Right-breast mammogram, CC. 47-year-old patient.
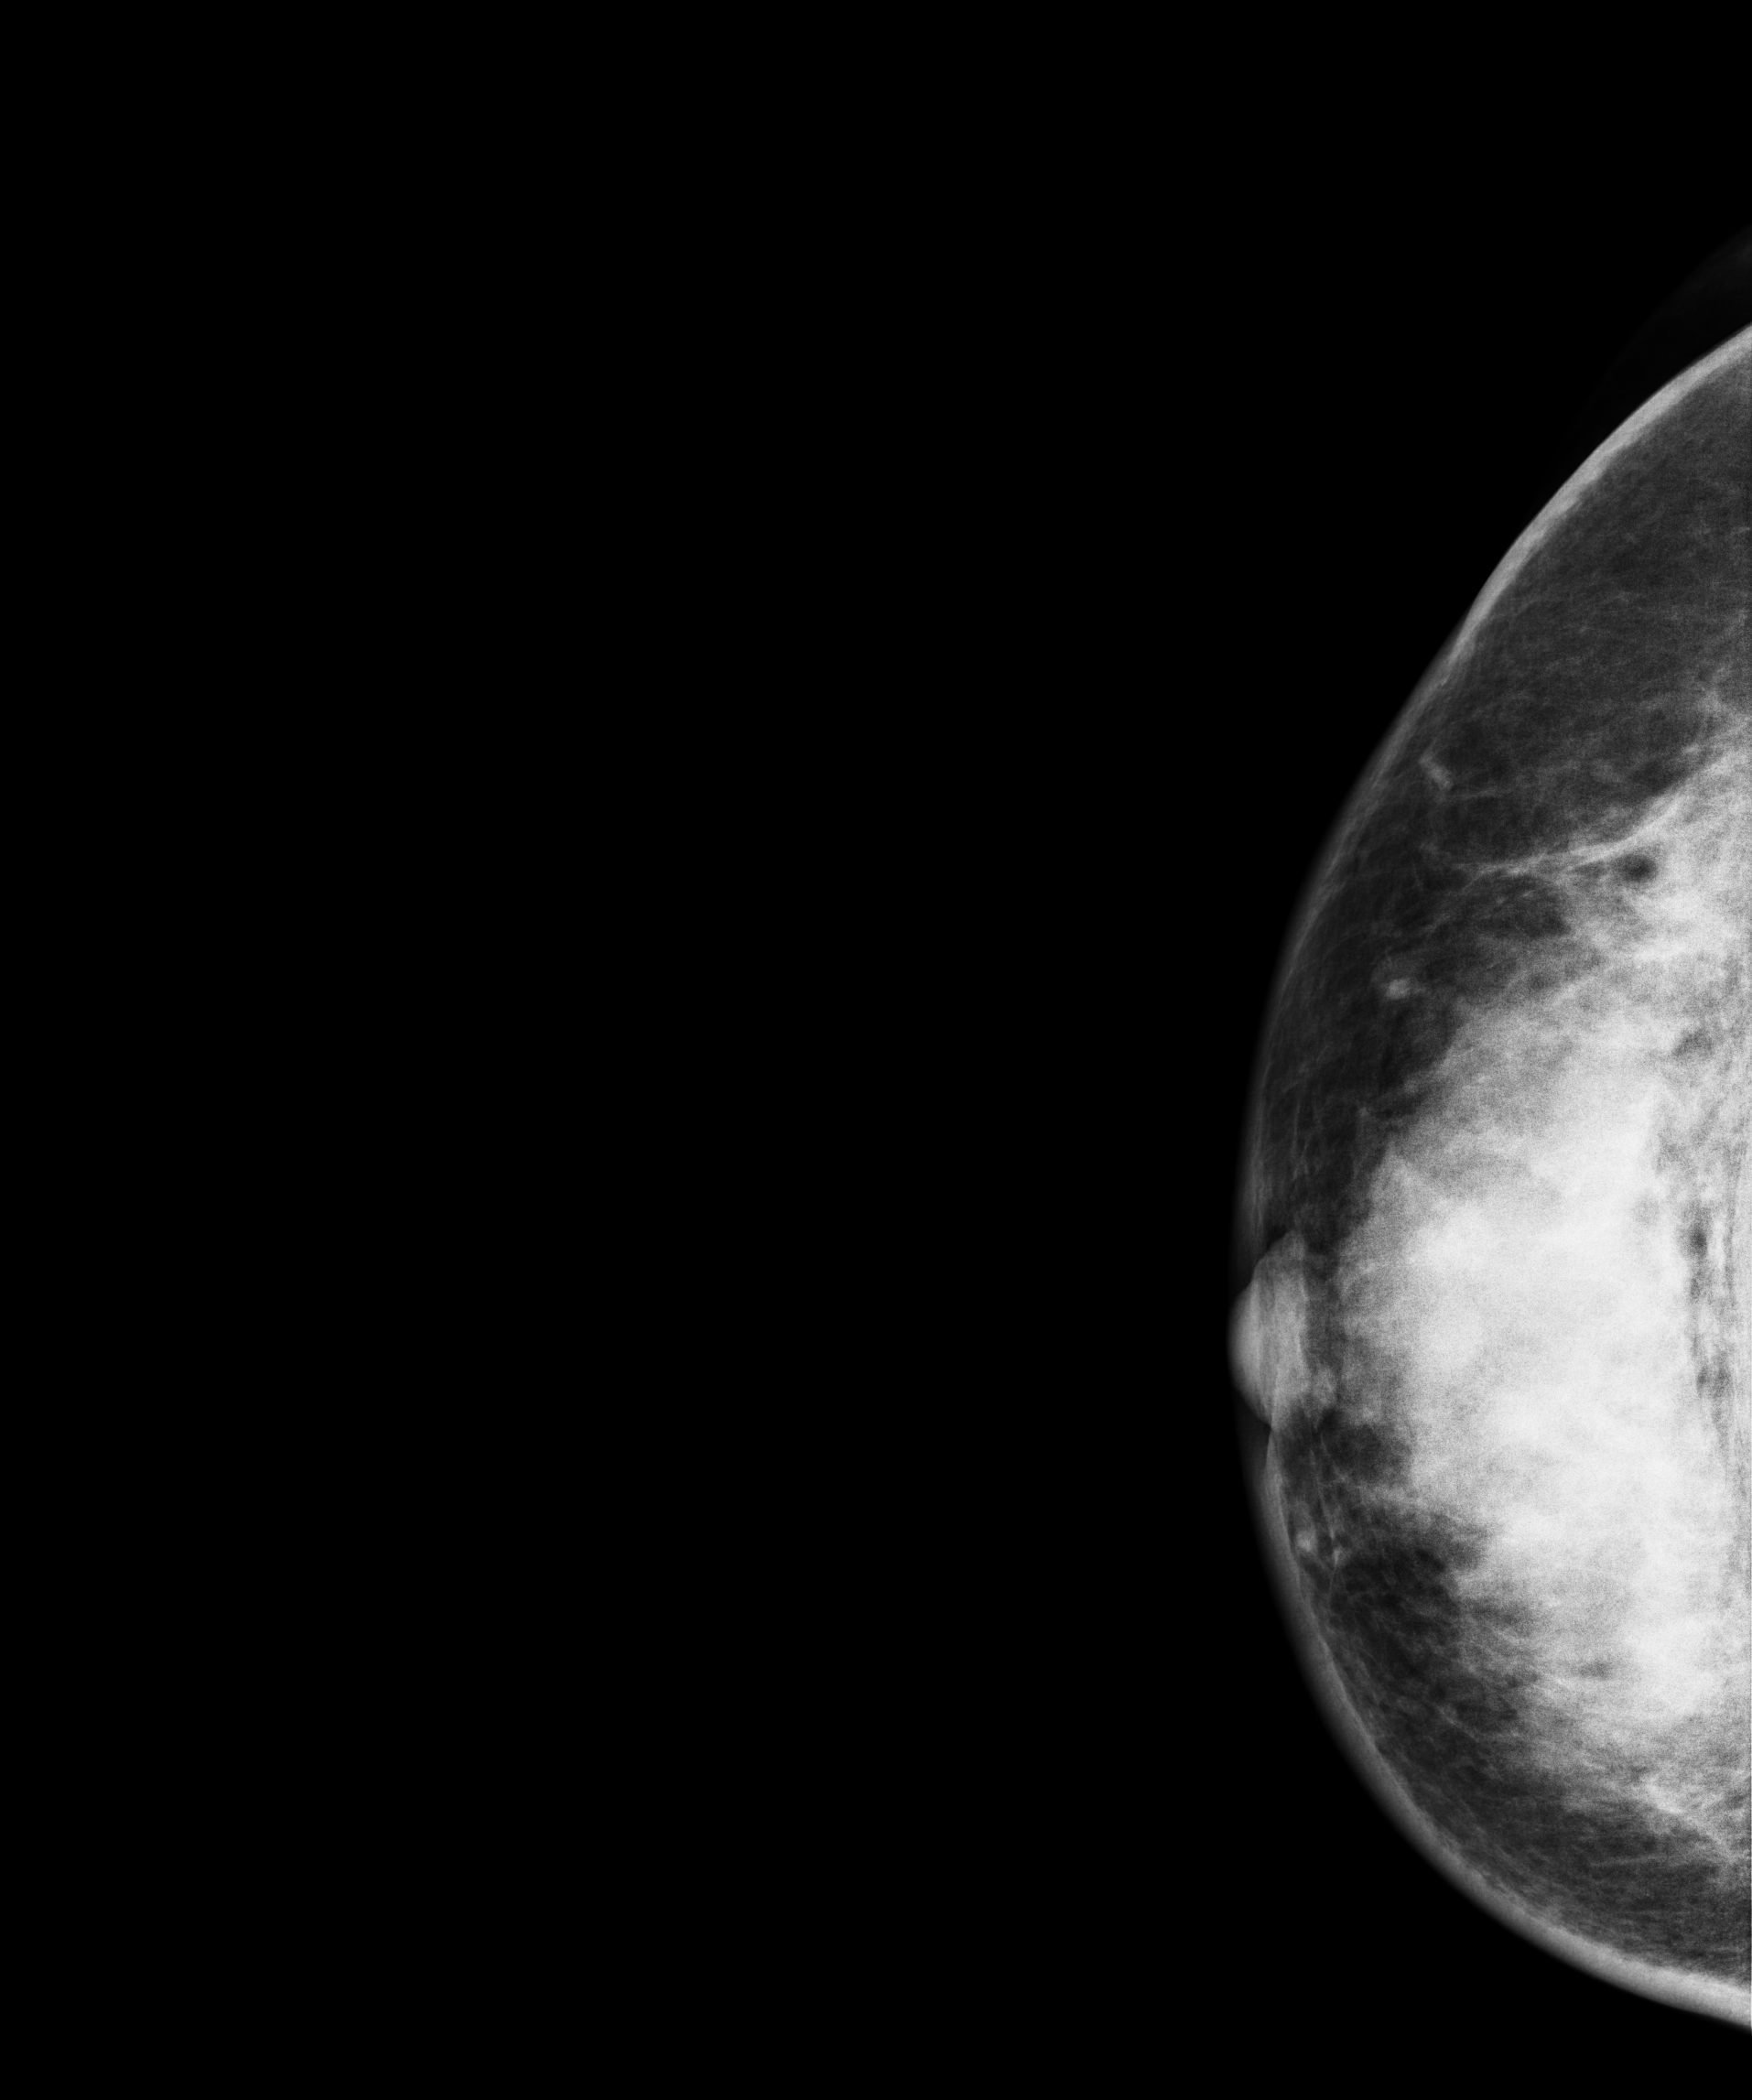
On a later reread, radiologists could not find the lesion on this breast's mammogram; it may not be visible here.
This breast has a mass, biopsy-proven malignant. Molecular subtype: HER2-enriched.